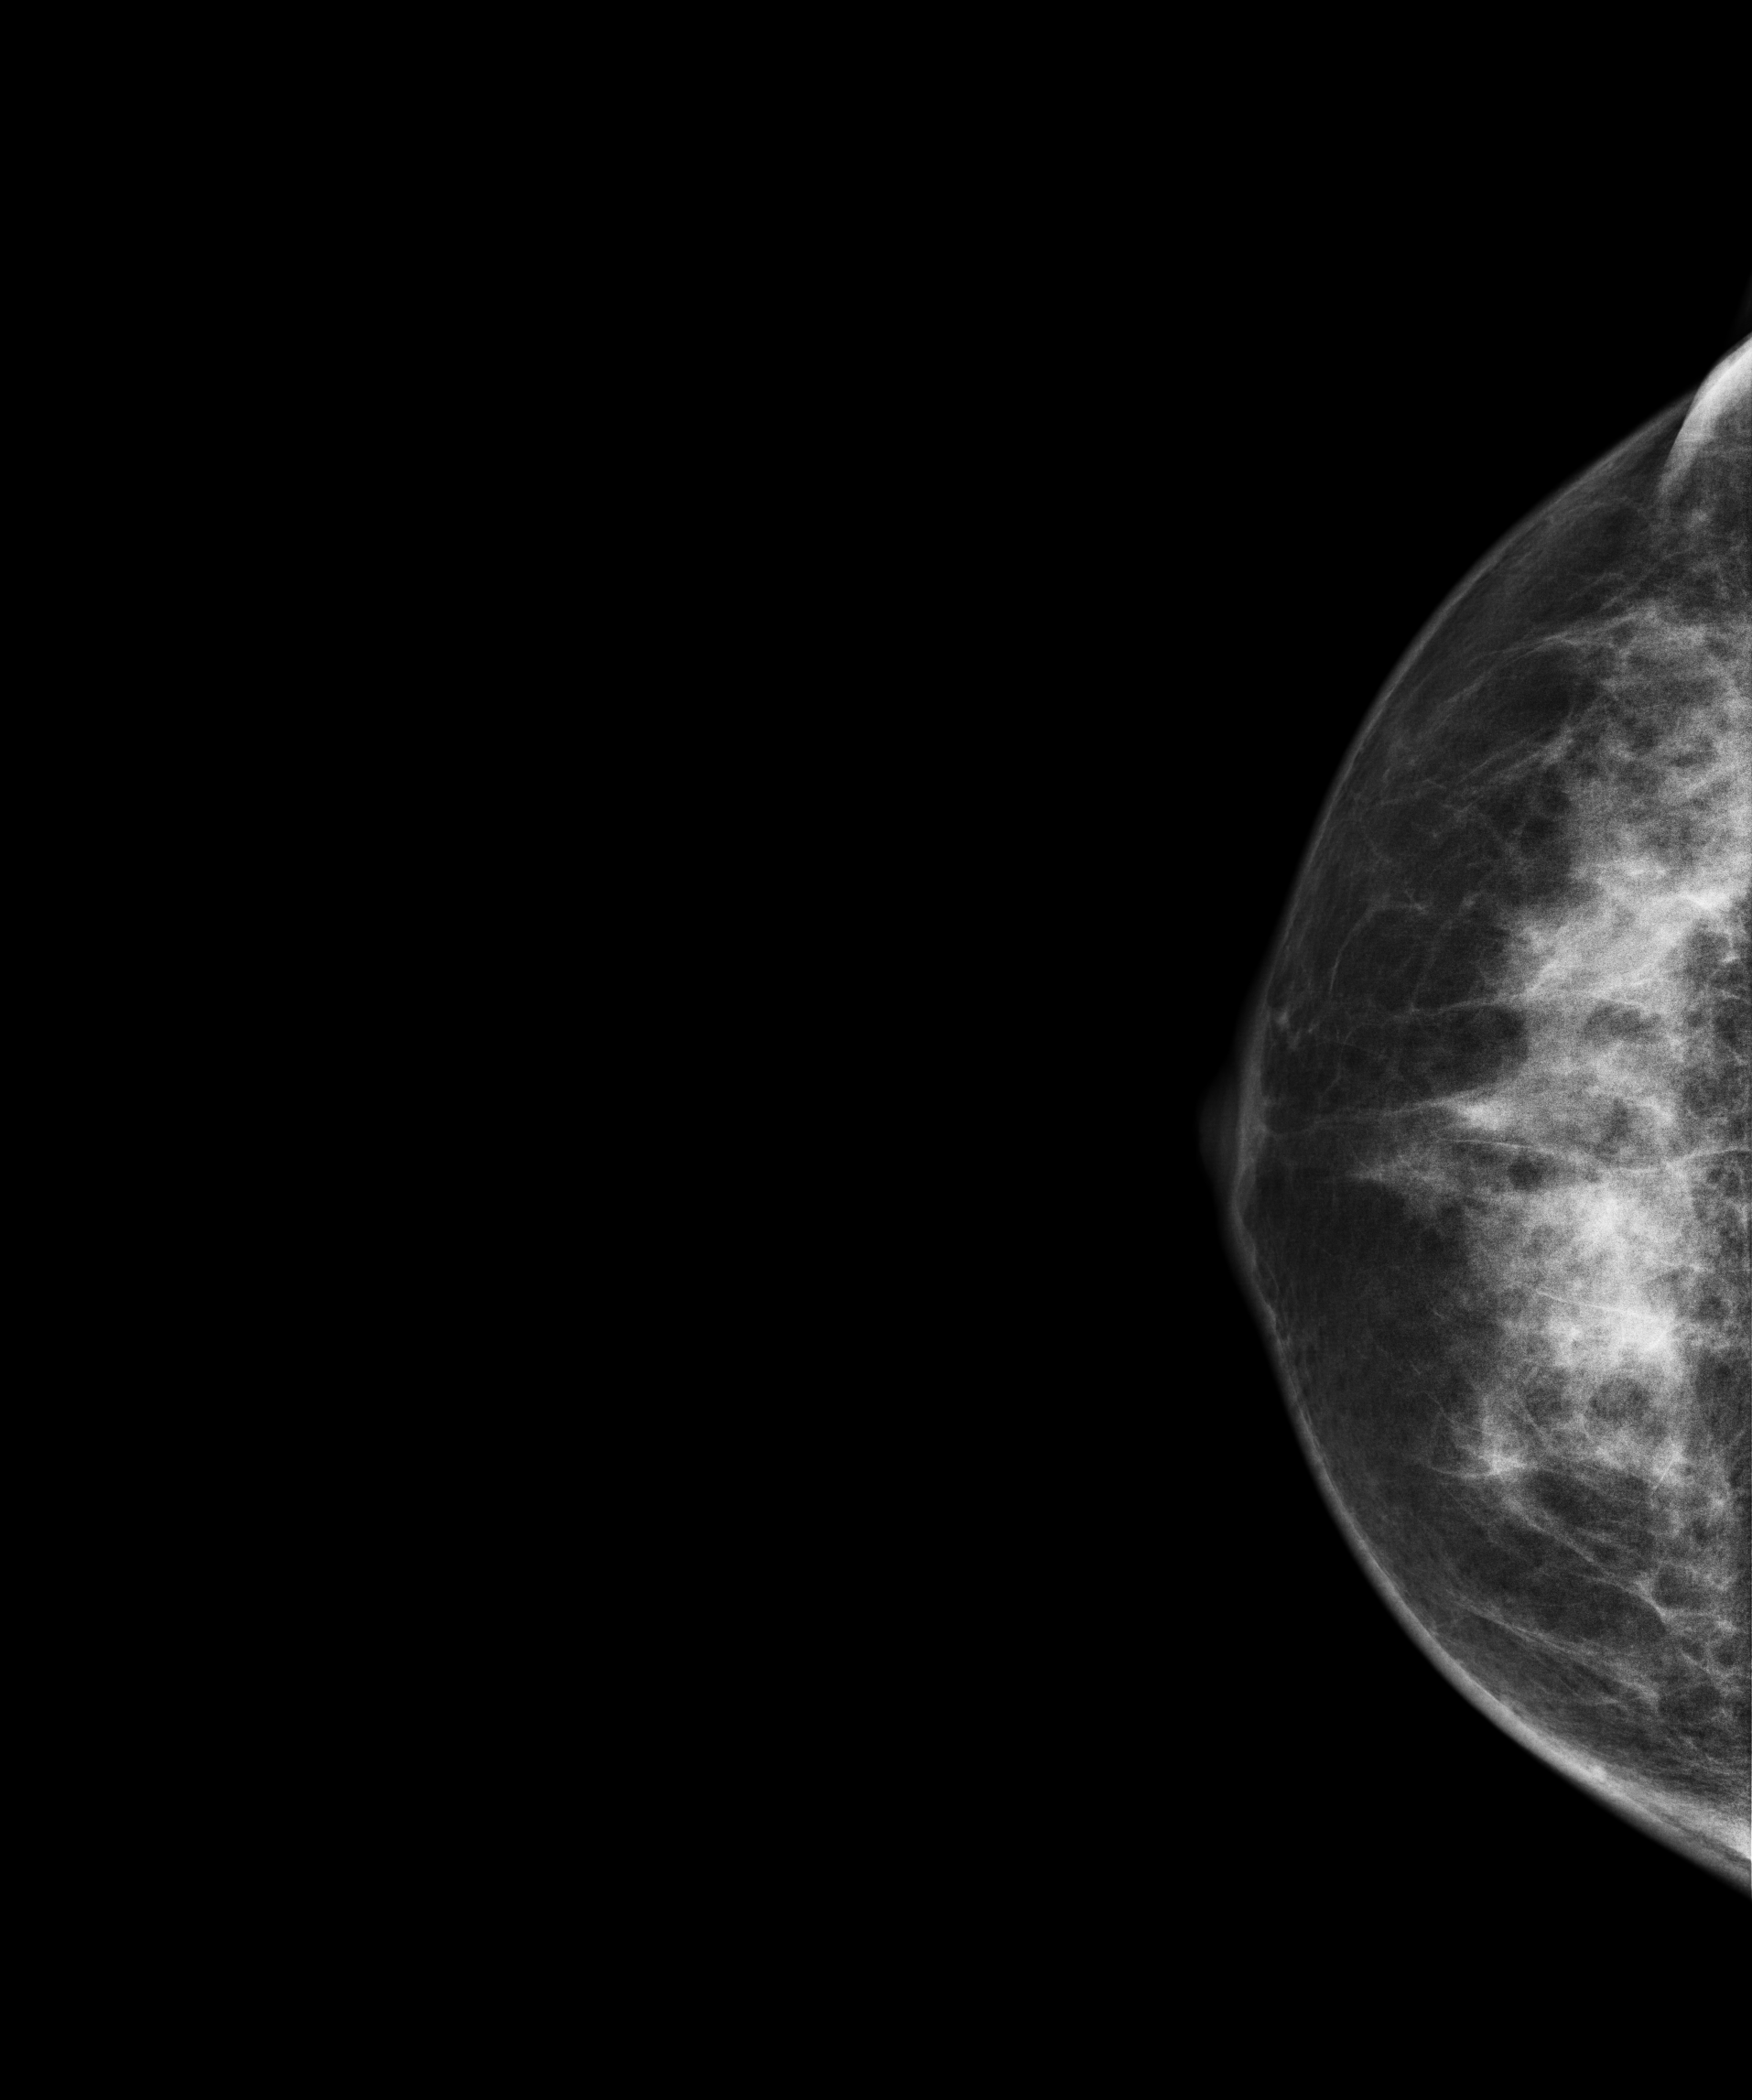
Cranio-caudal mammogram of the right breast. 54-year-old patient.
Contralateral breast — no documented abnormality on this side.